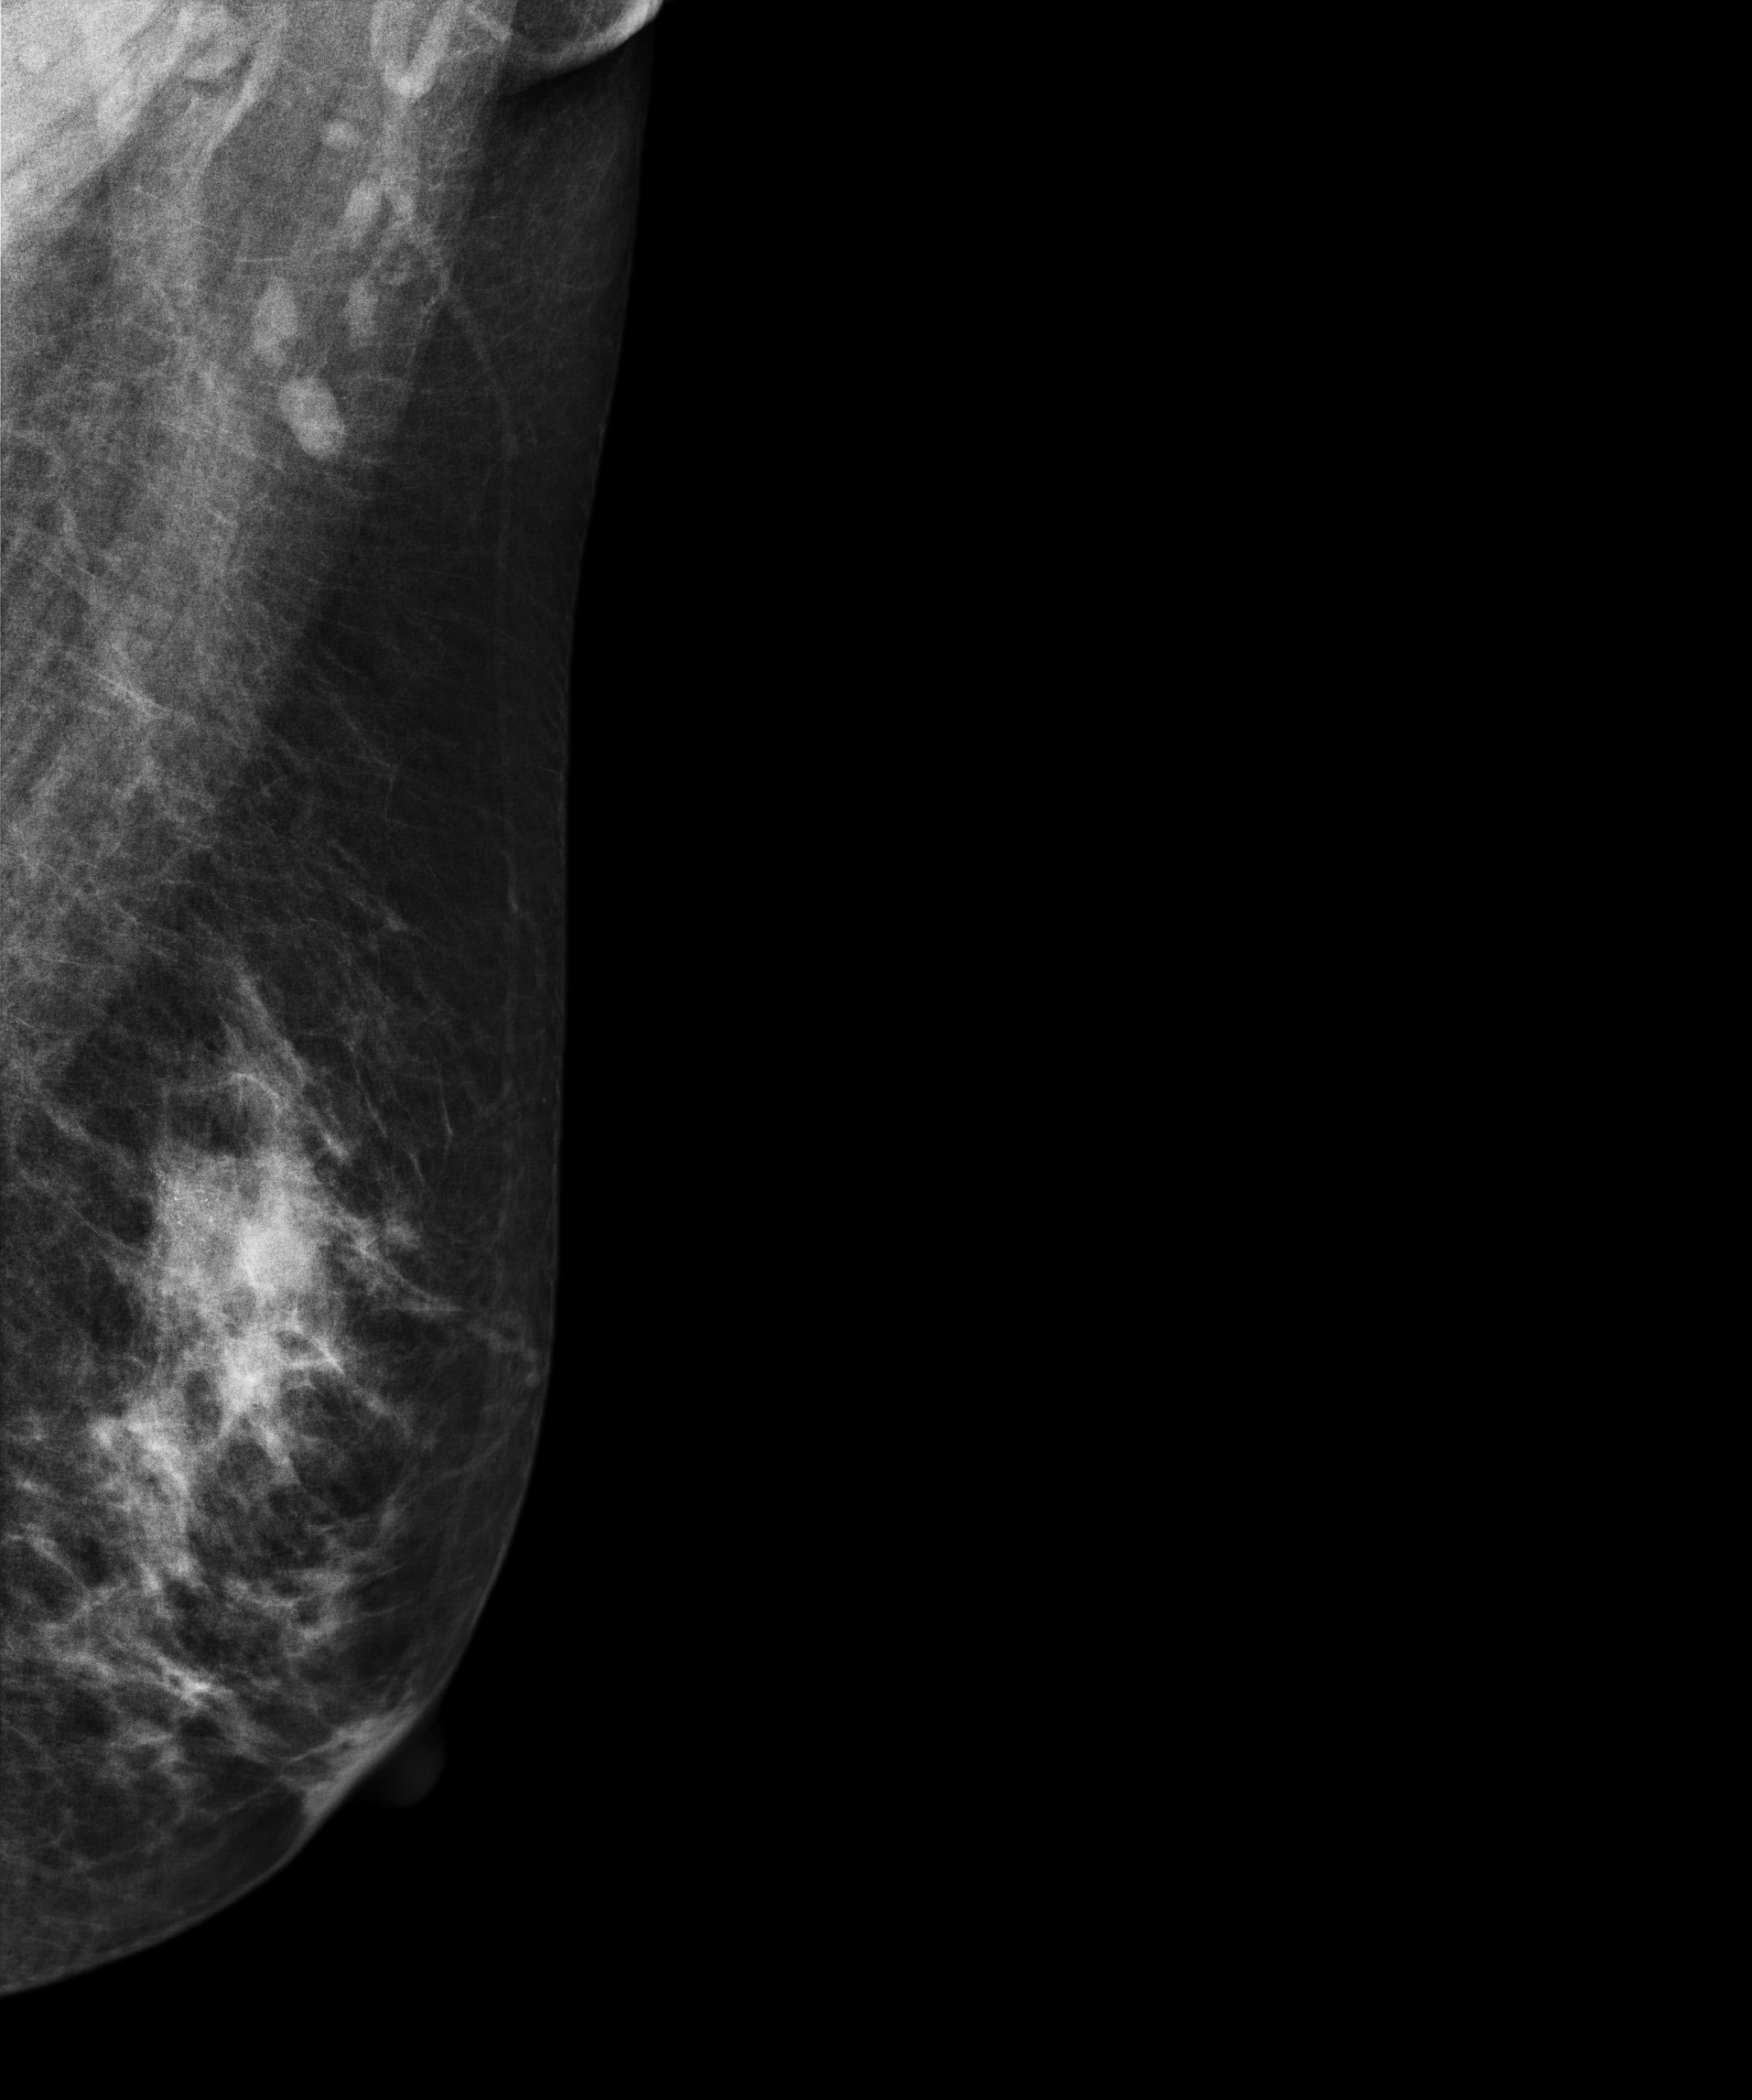
Medio-lateral oblique mammogram of the left breast. Patient age 37.
This breast has a mass and calcifications, biopsy-proven malignant. Molecular subtype: luminal B.